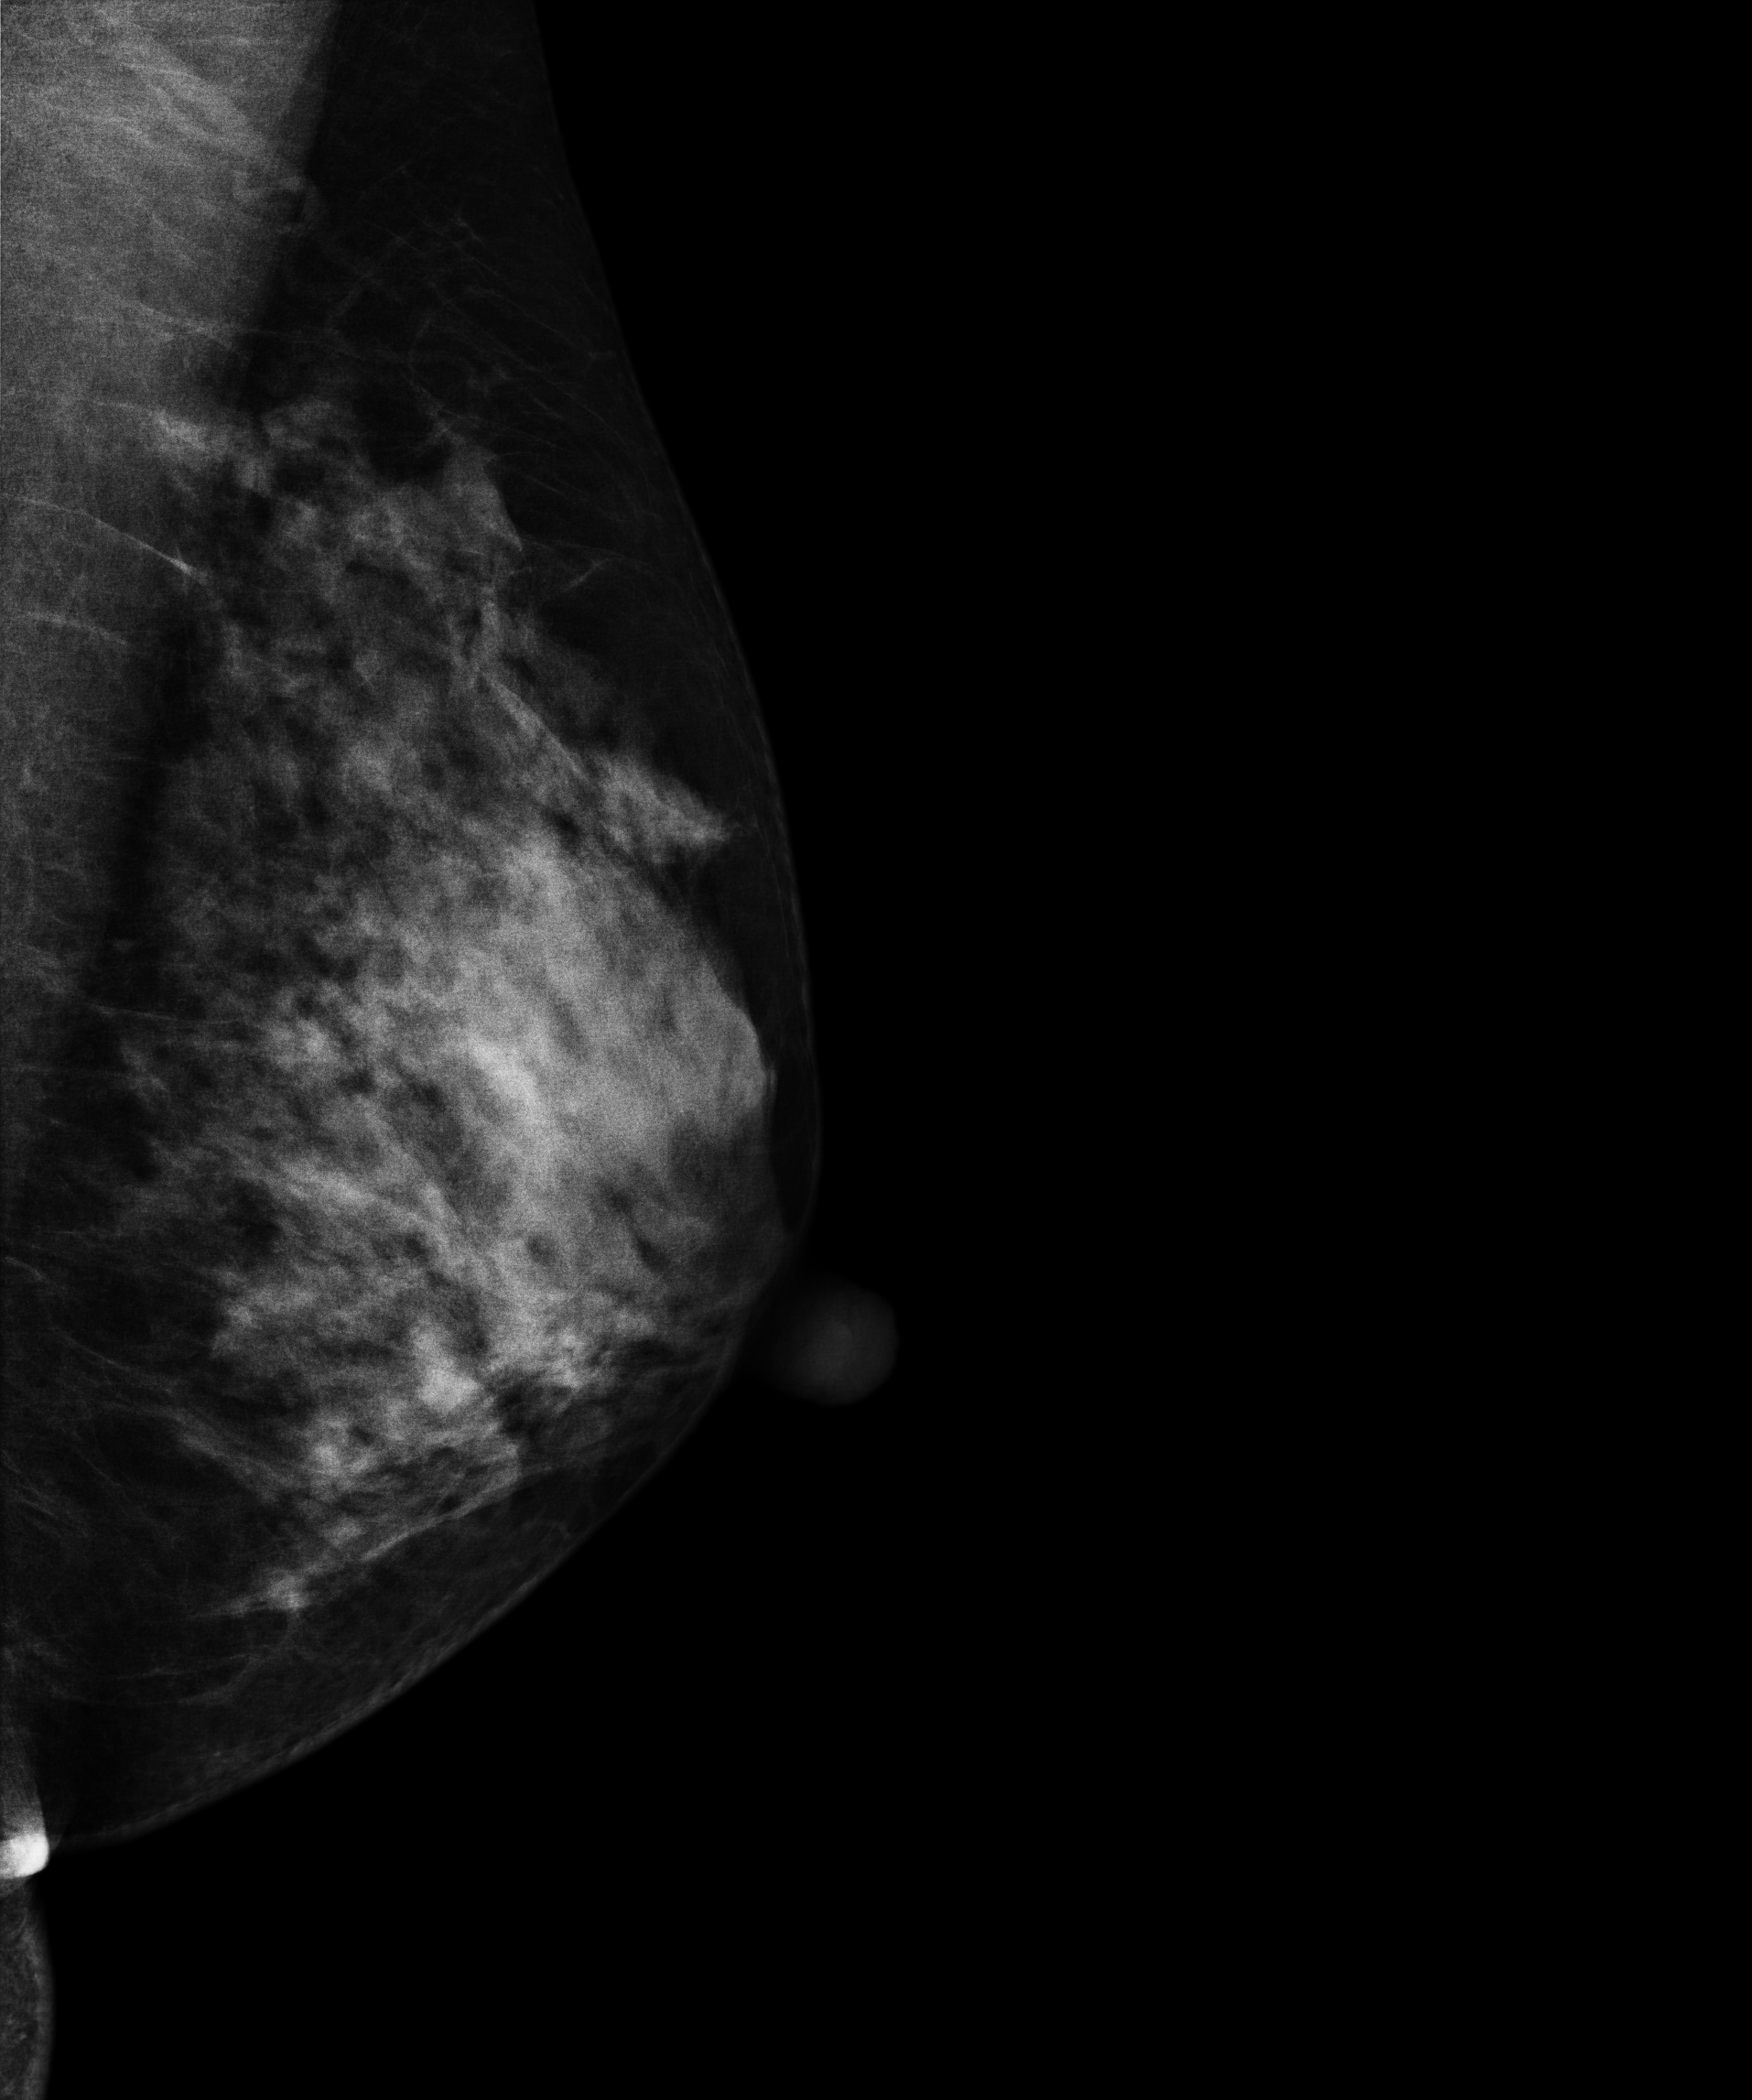
Digital mammography. Left breast, medio-lateral oblique projection. Patient age 46.
Contralateral breast — no documented abnormality on this side.